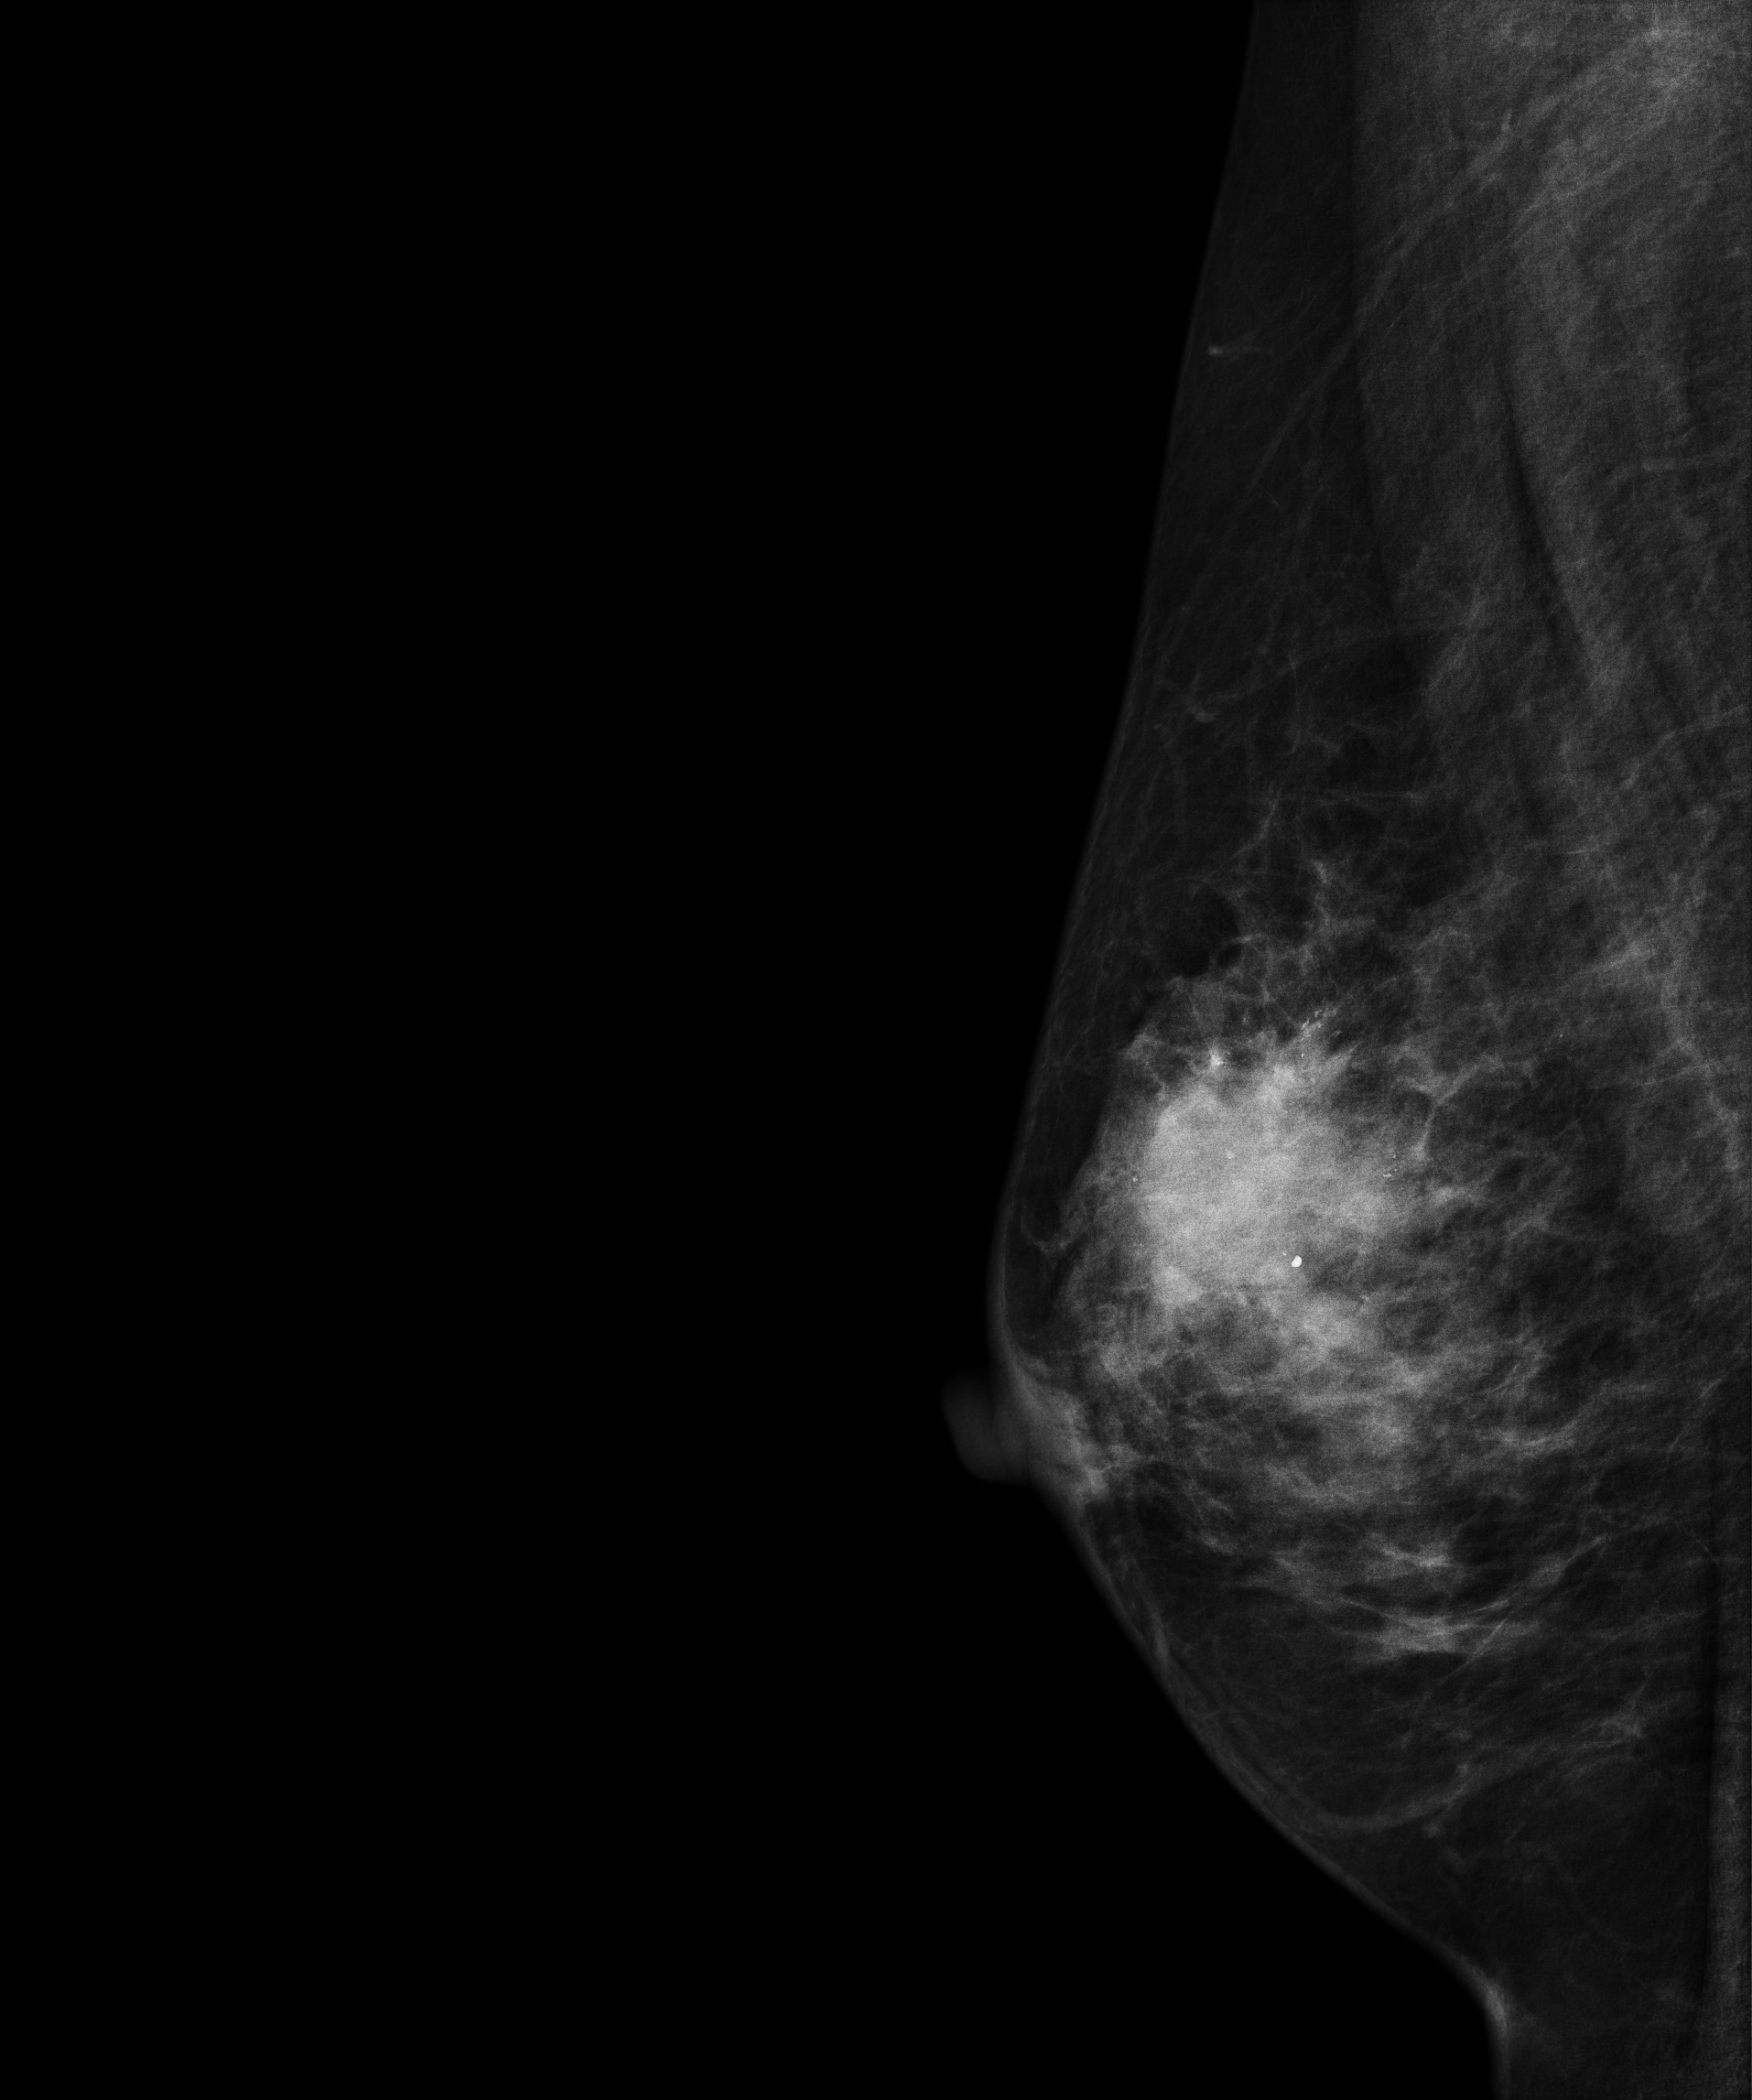
Mammogram — right MLO. 58-year-old patient.
This breast has a mass and calcifications, pathology-confirmed malignant. Molecular subtype: HER2-enriched.